Mammogram, left breast, medio-lateral oblique view. 40-year-old patient.
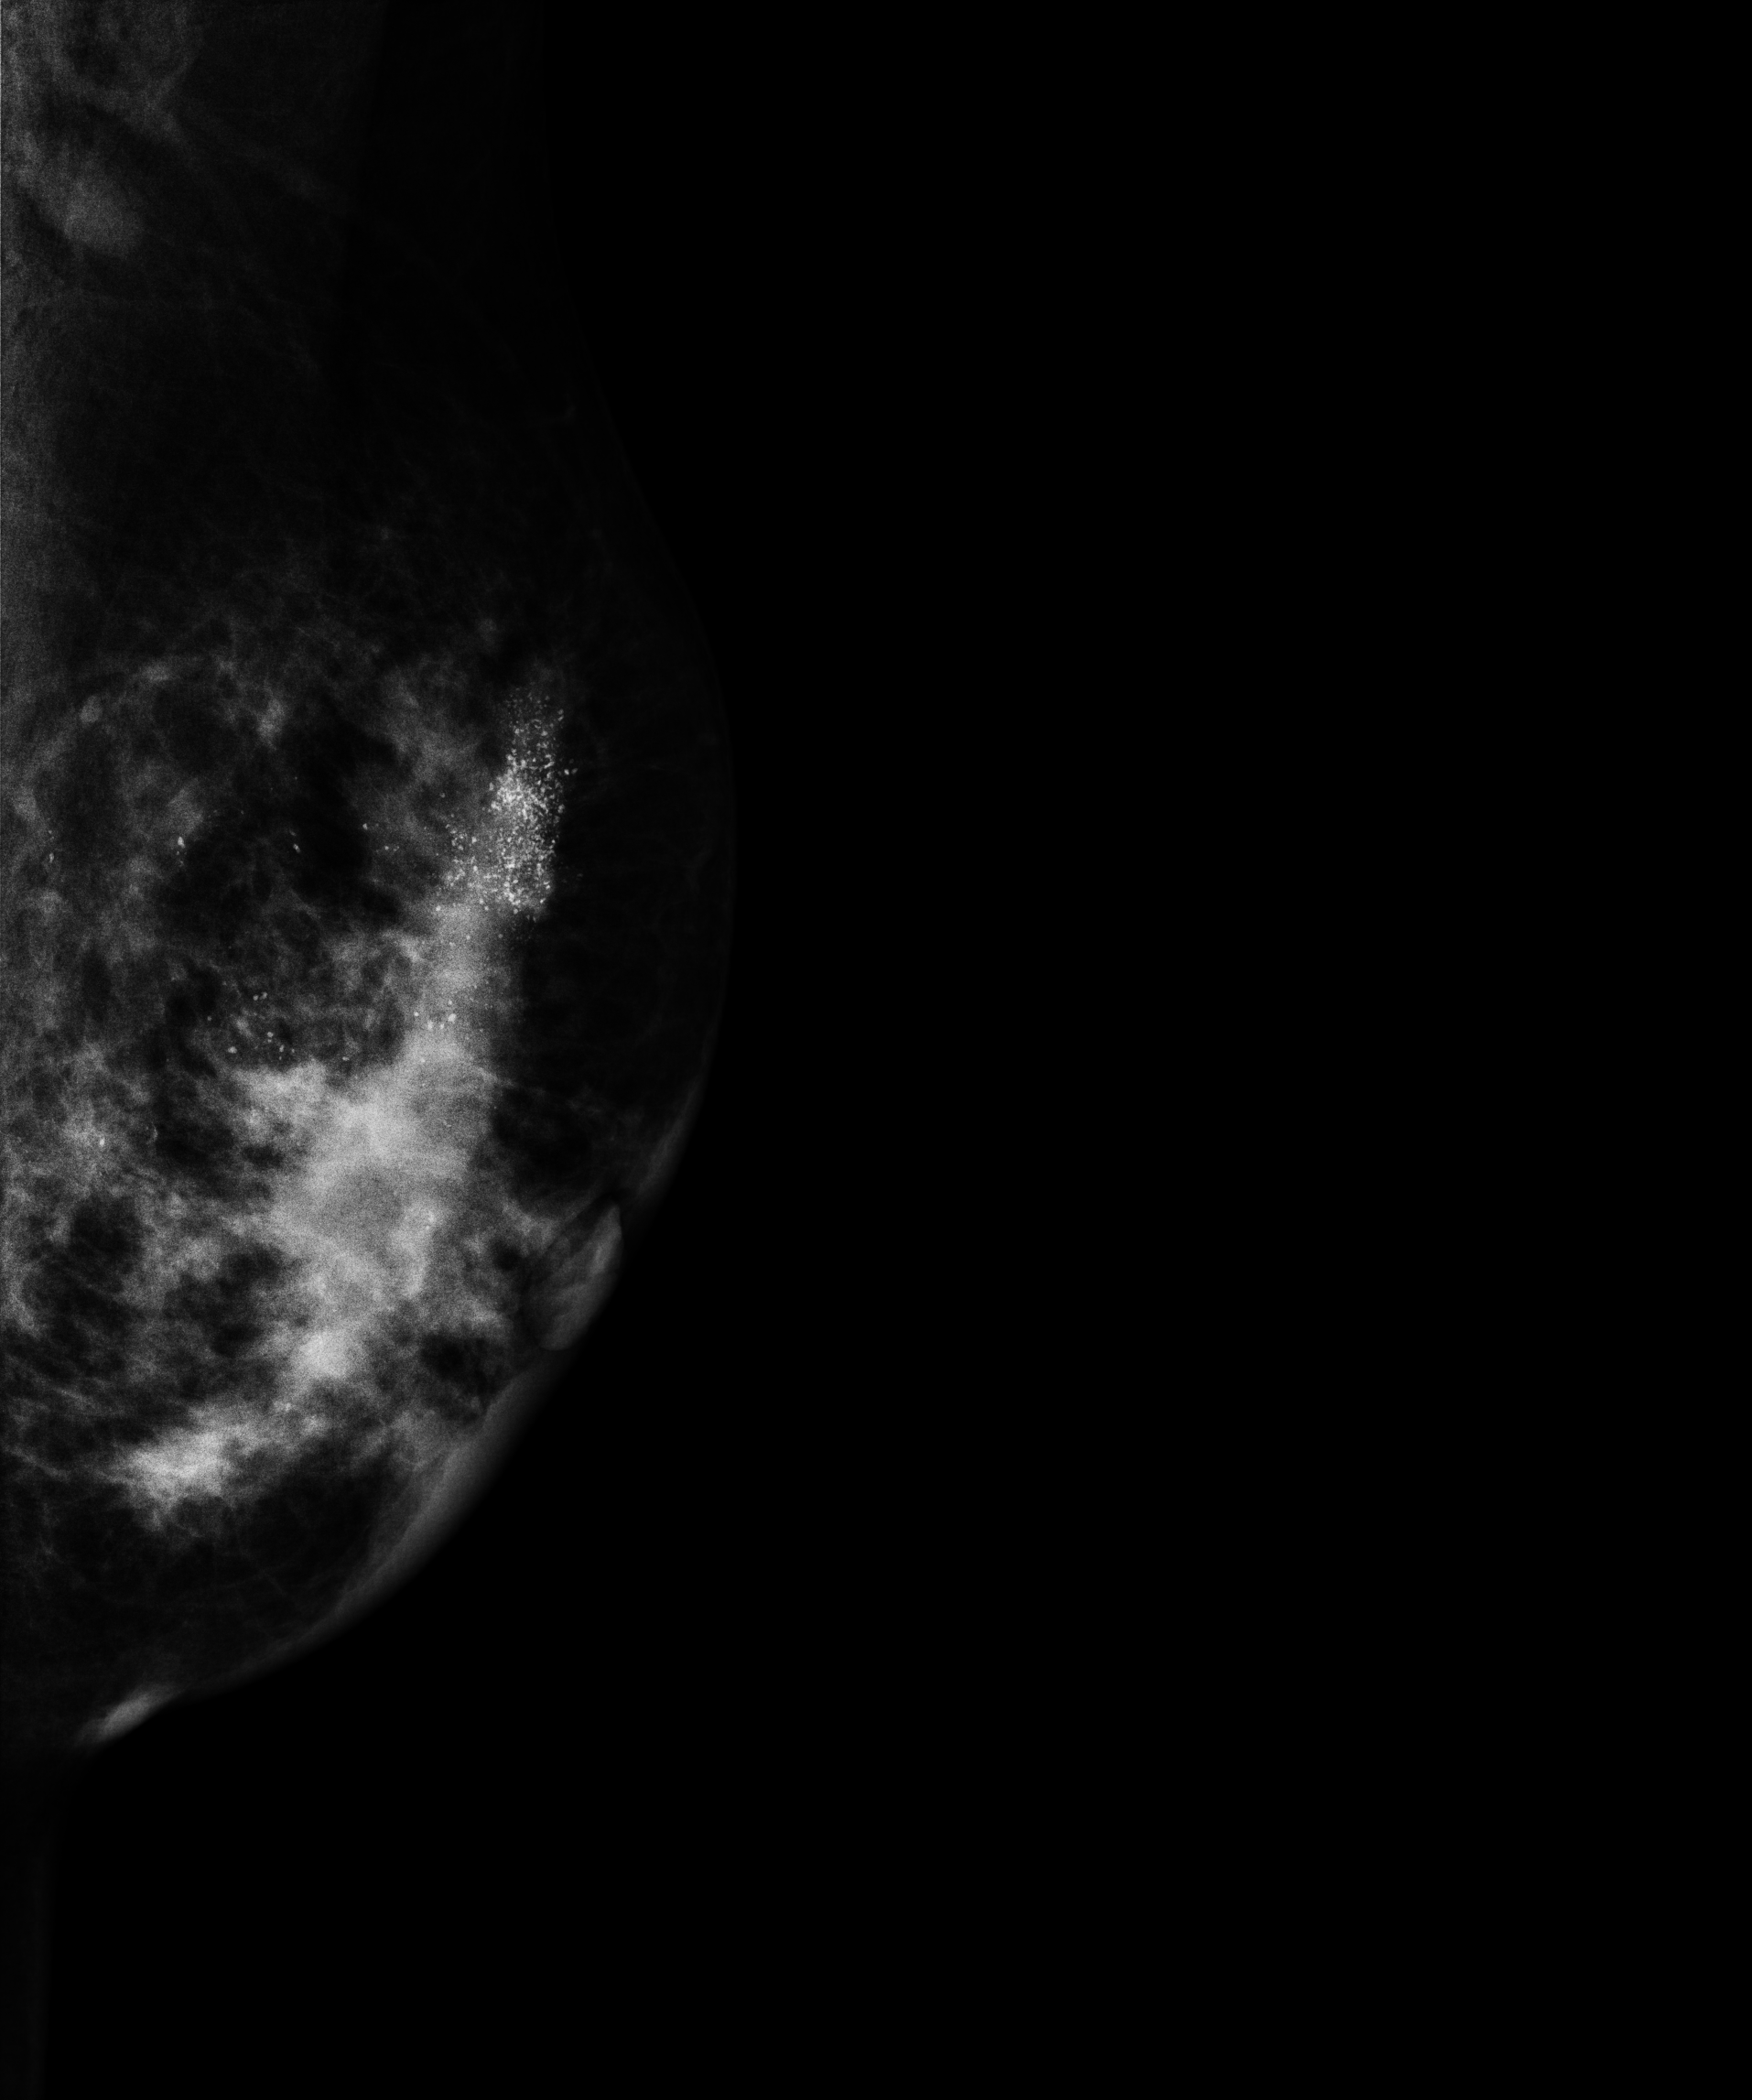
This breast has calcifications, biopsy-proven malignant. Molecular subtype: triple-negative.